Medio-lateral oblique mammogram of the right breast. 44-year-old patient.
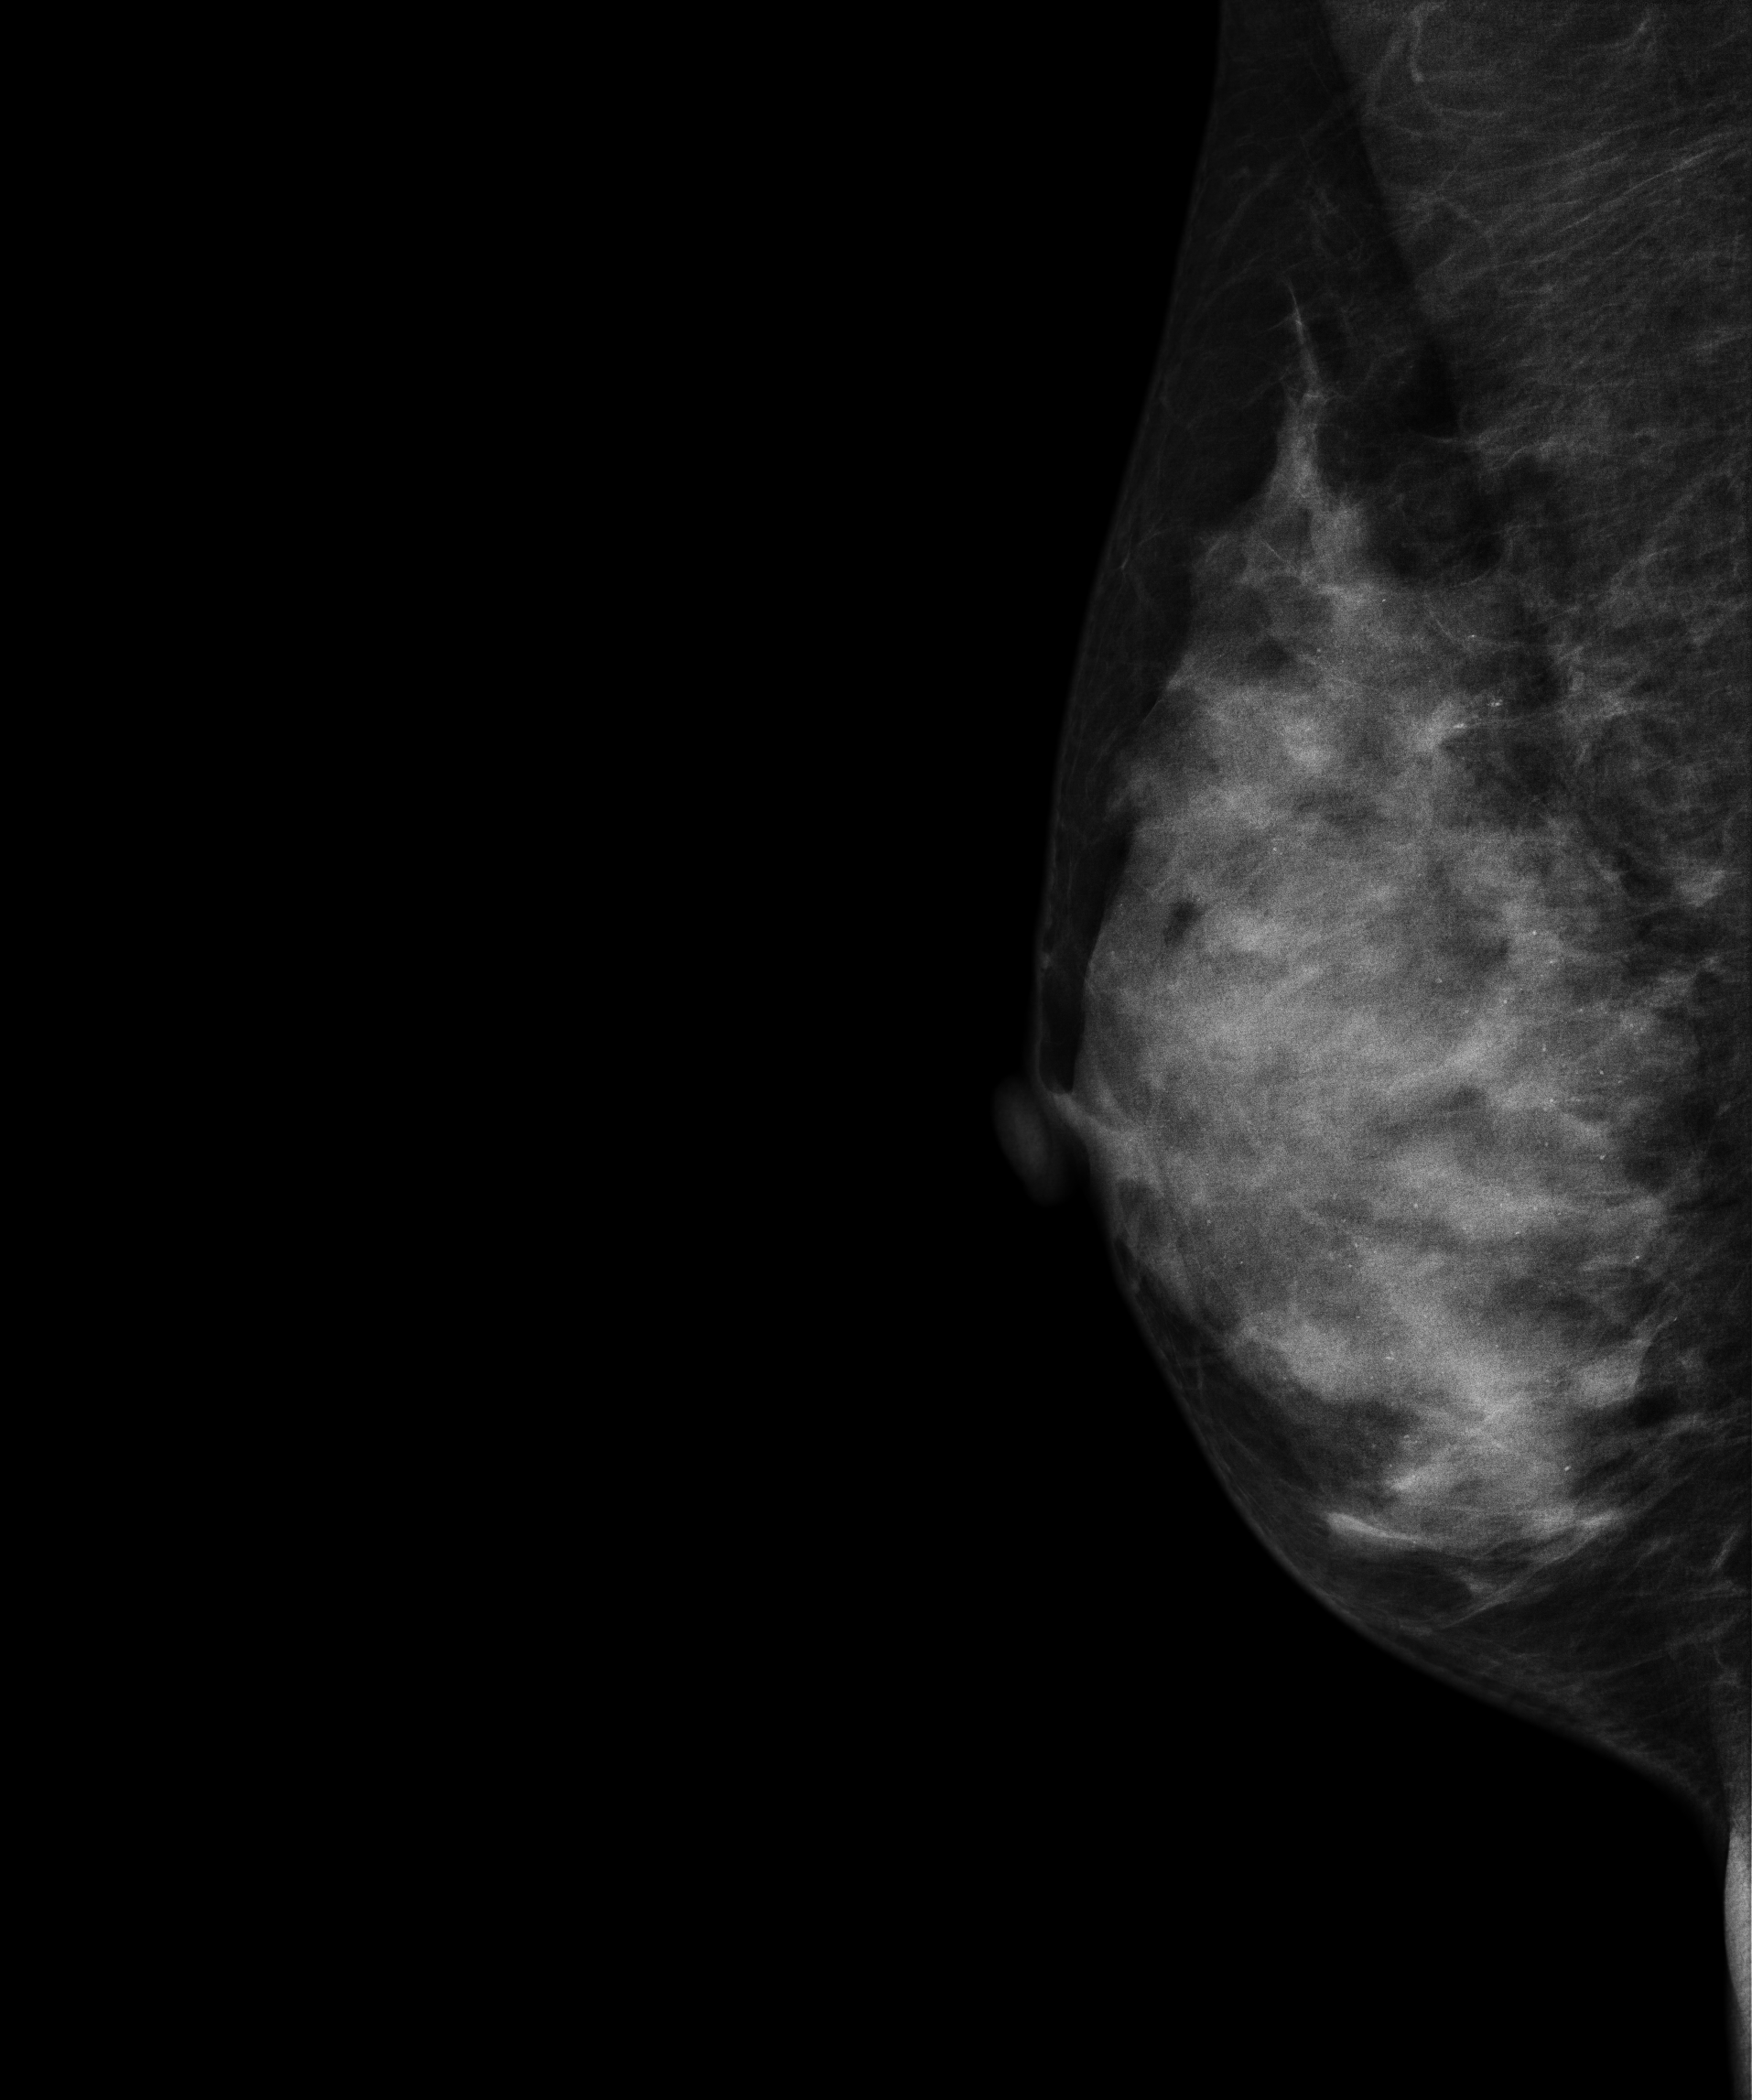
This breast has calcifications, biopsy-proven benign.